Digital mammography. Left breast, cranio-caudal projection. Patient age 66.
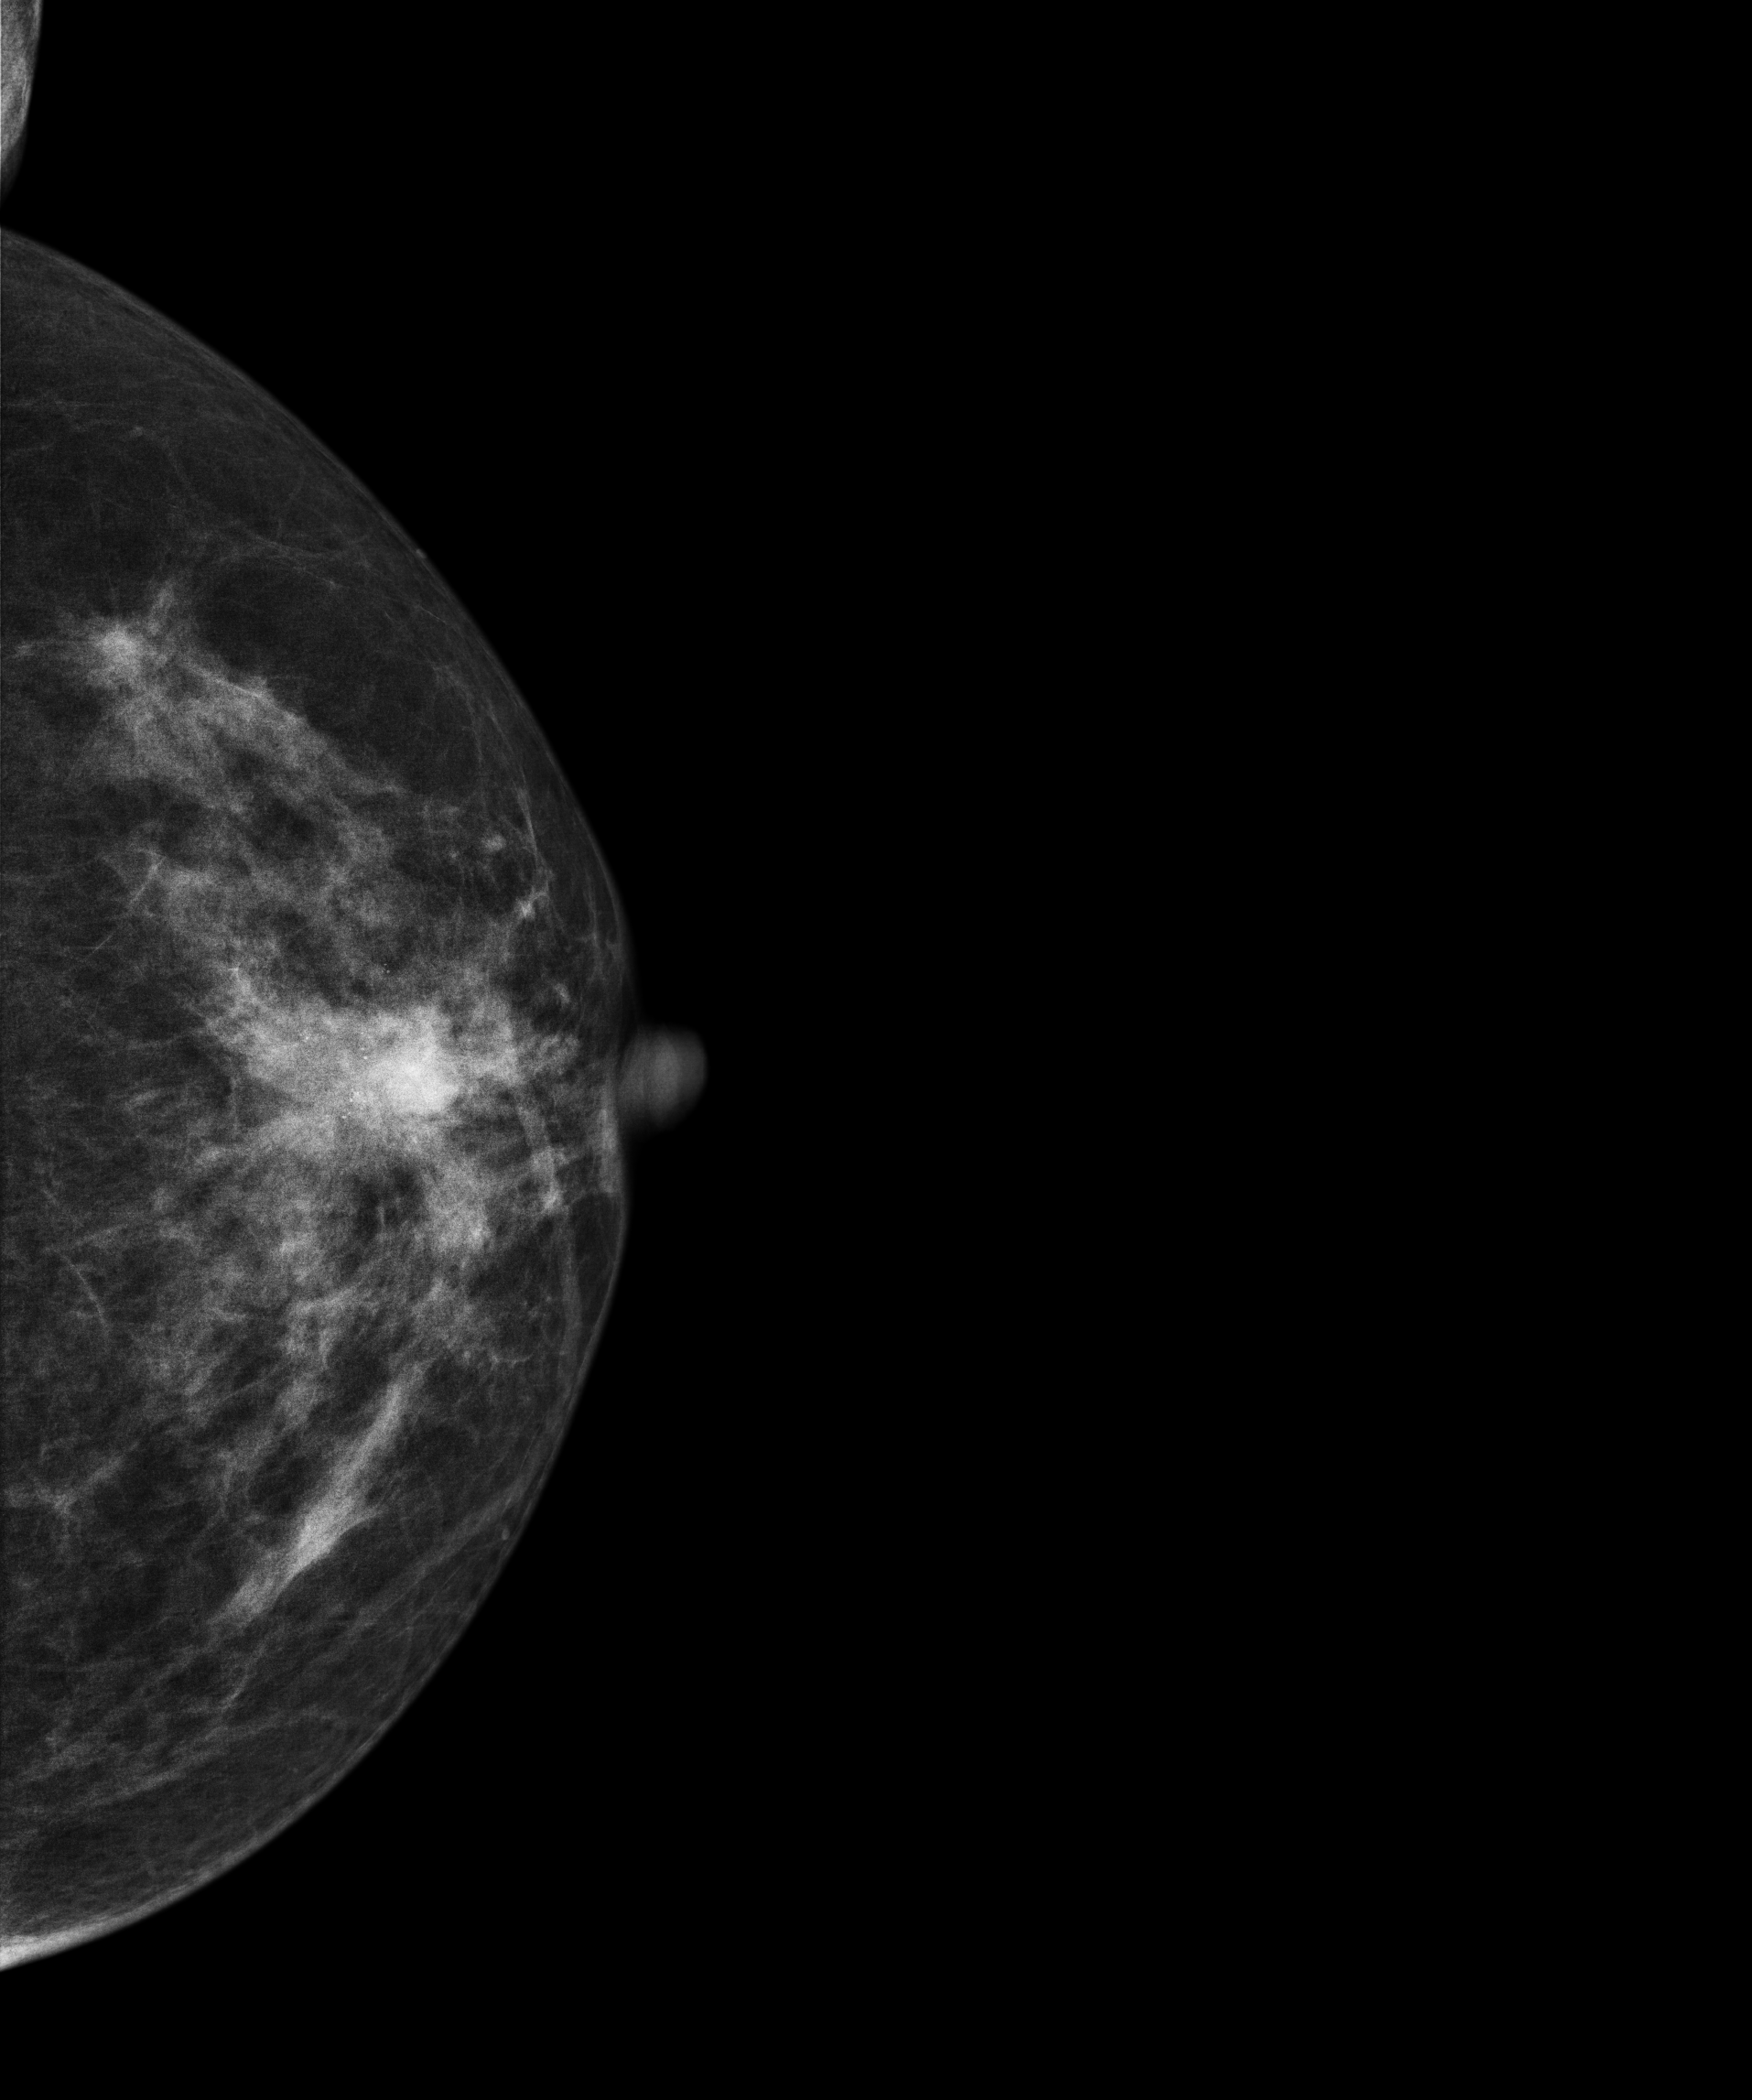
This breast has a mass and calcifications, histologically confirmed malignant. Molecular subtype: triple-negative.